Right-breast mammogram, MLO. 46 y/o patient.
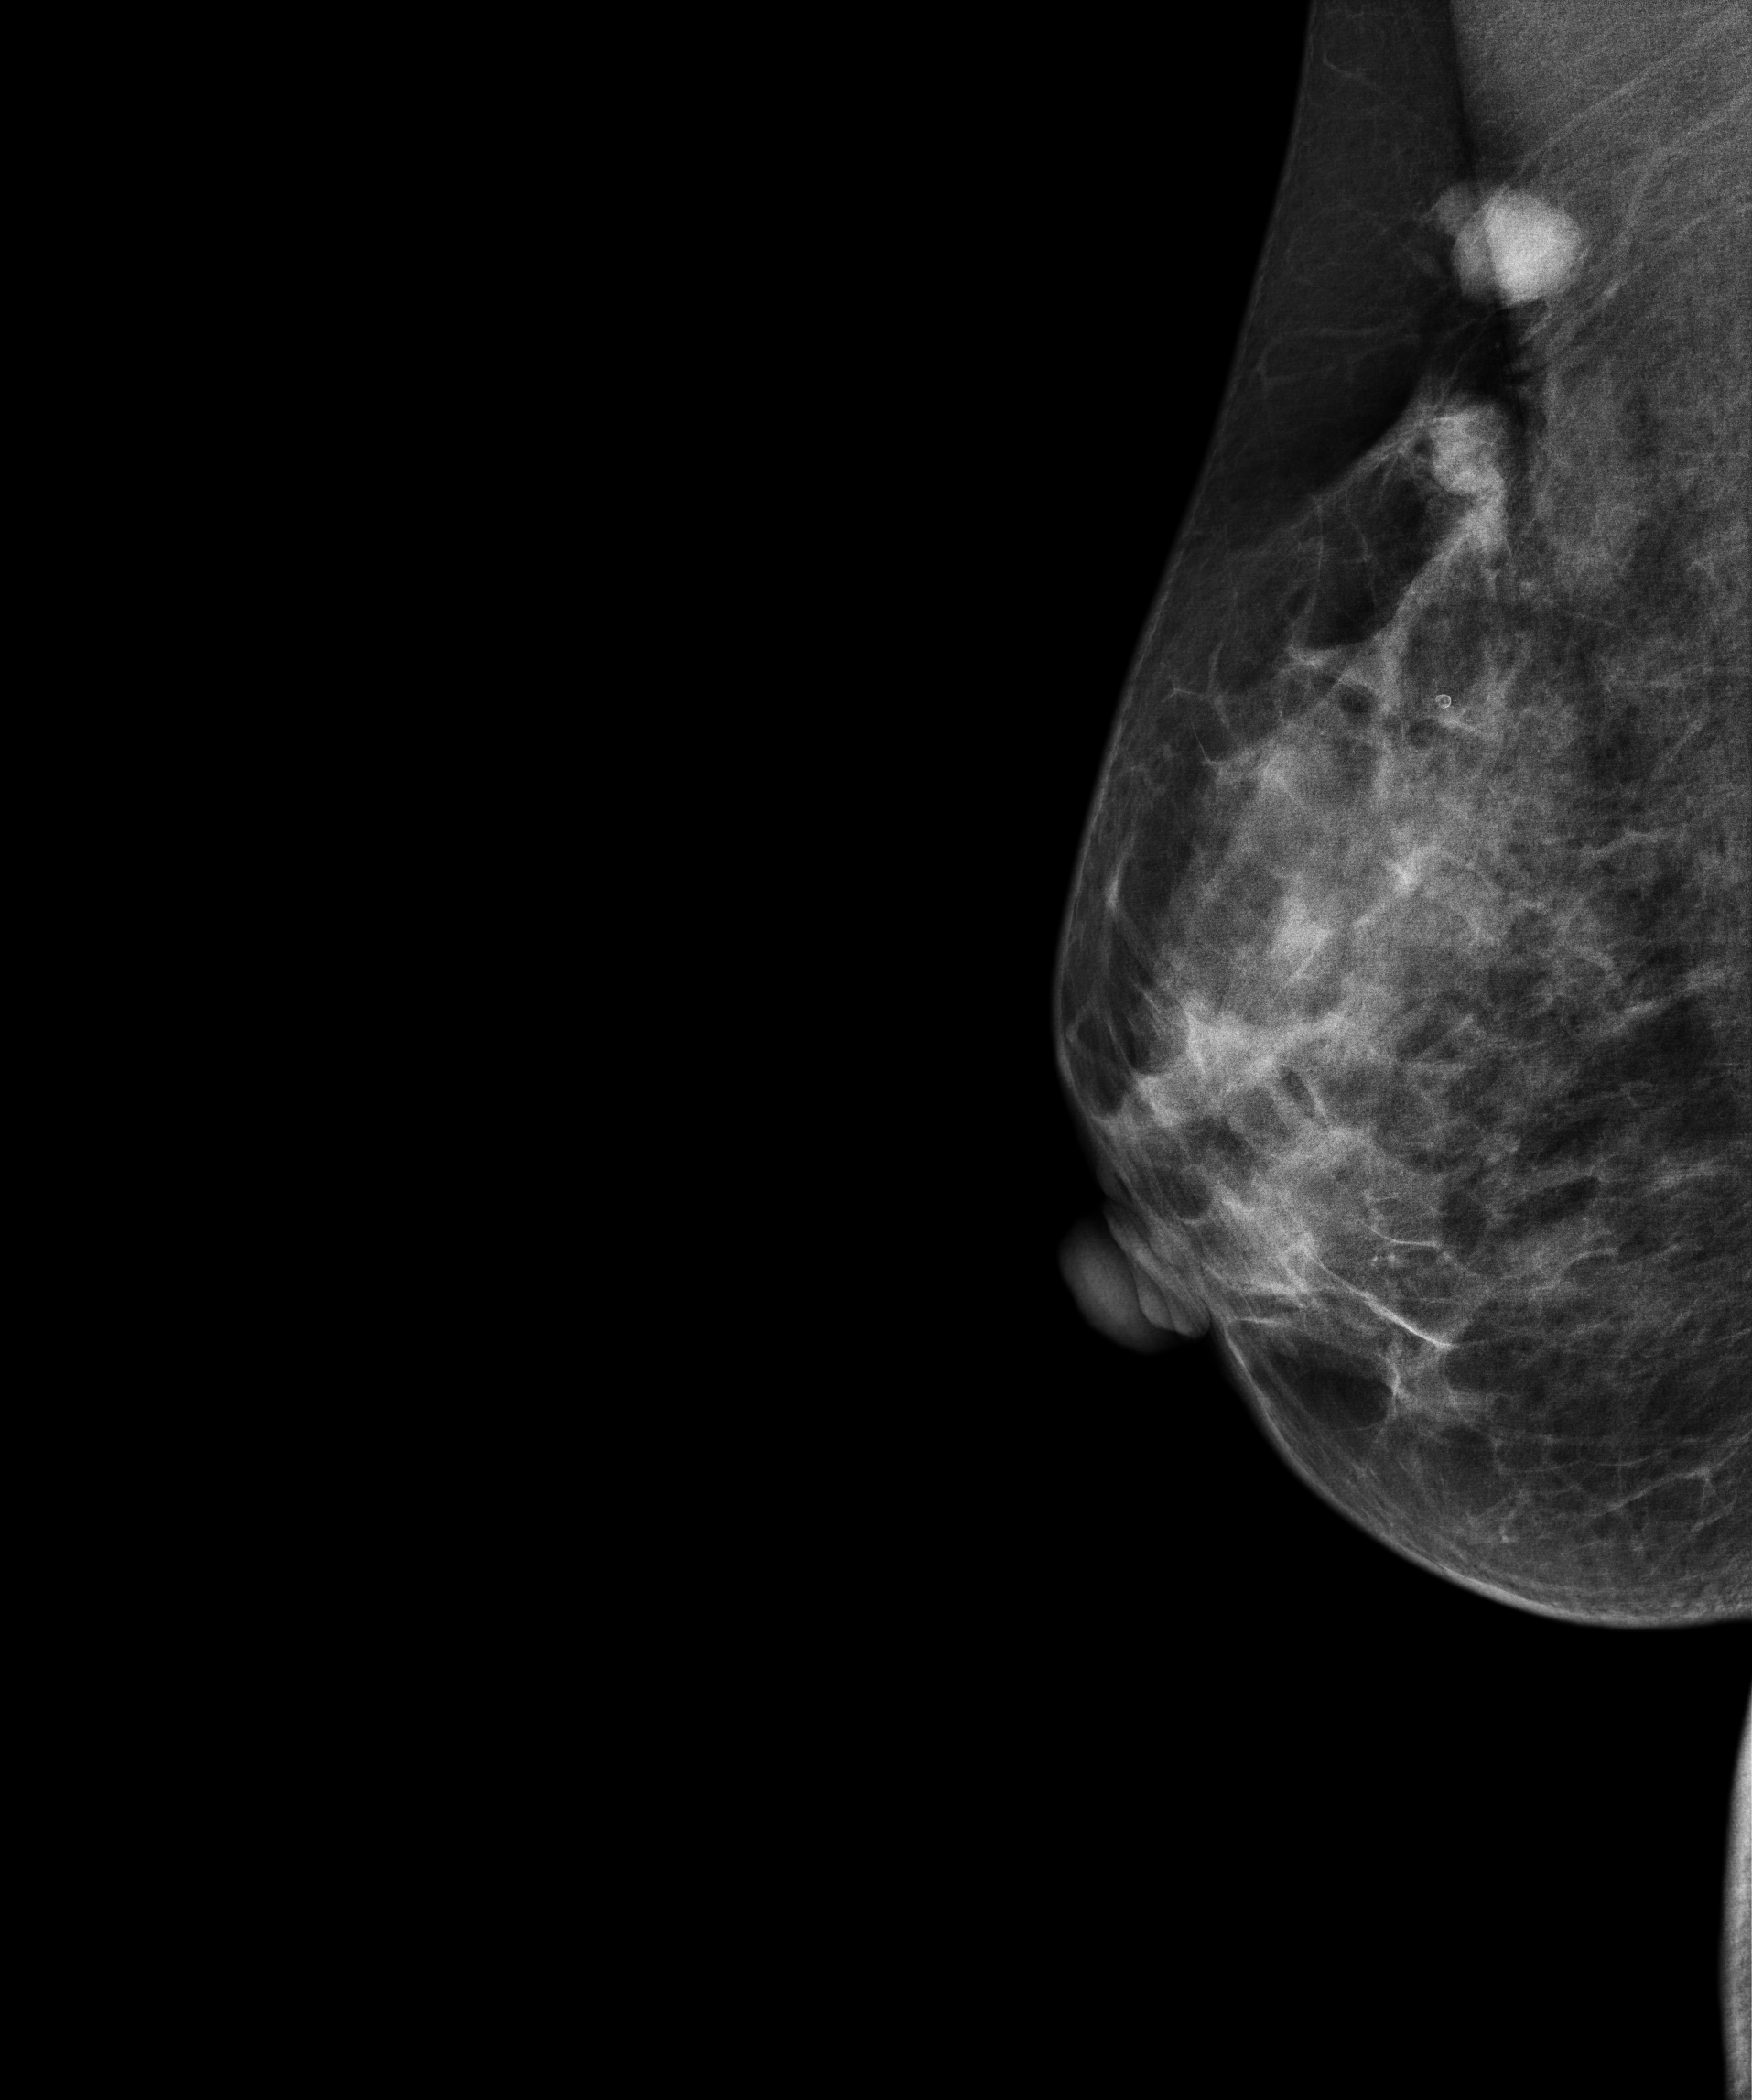
This breast has a mass, histologically confirmed malignant. Molecular subtype: luminal B.